CC mammogram of the right breast. 18 y/o patient.
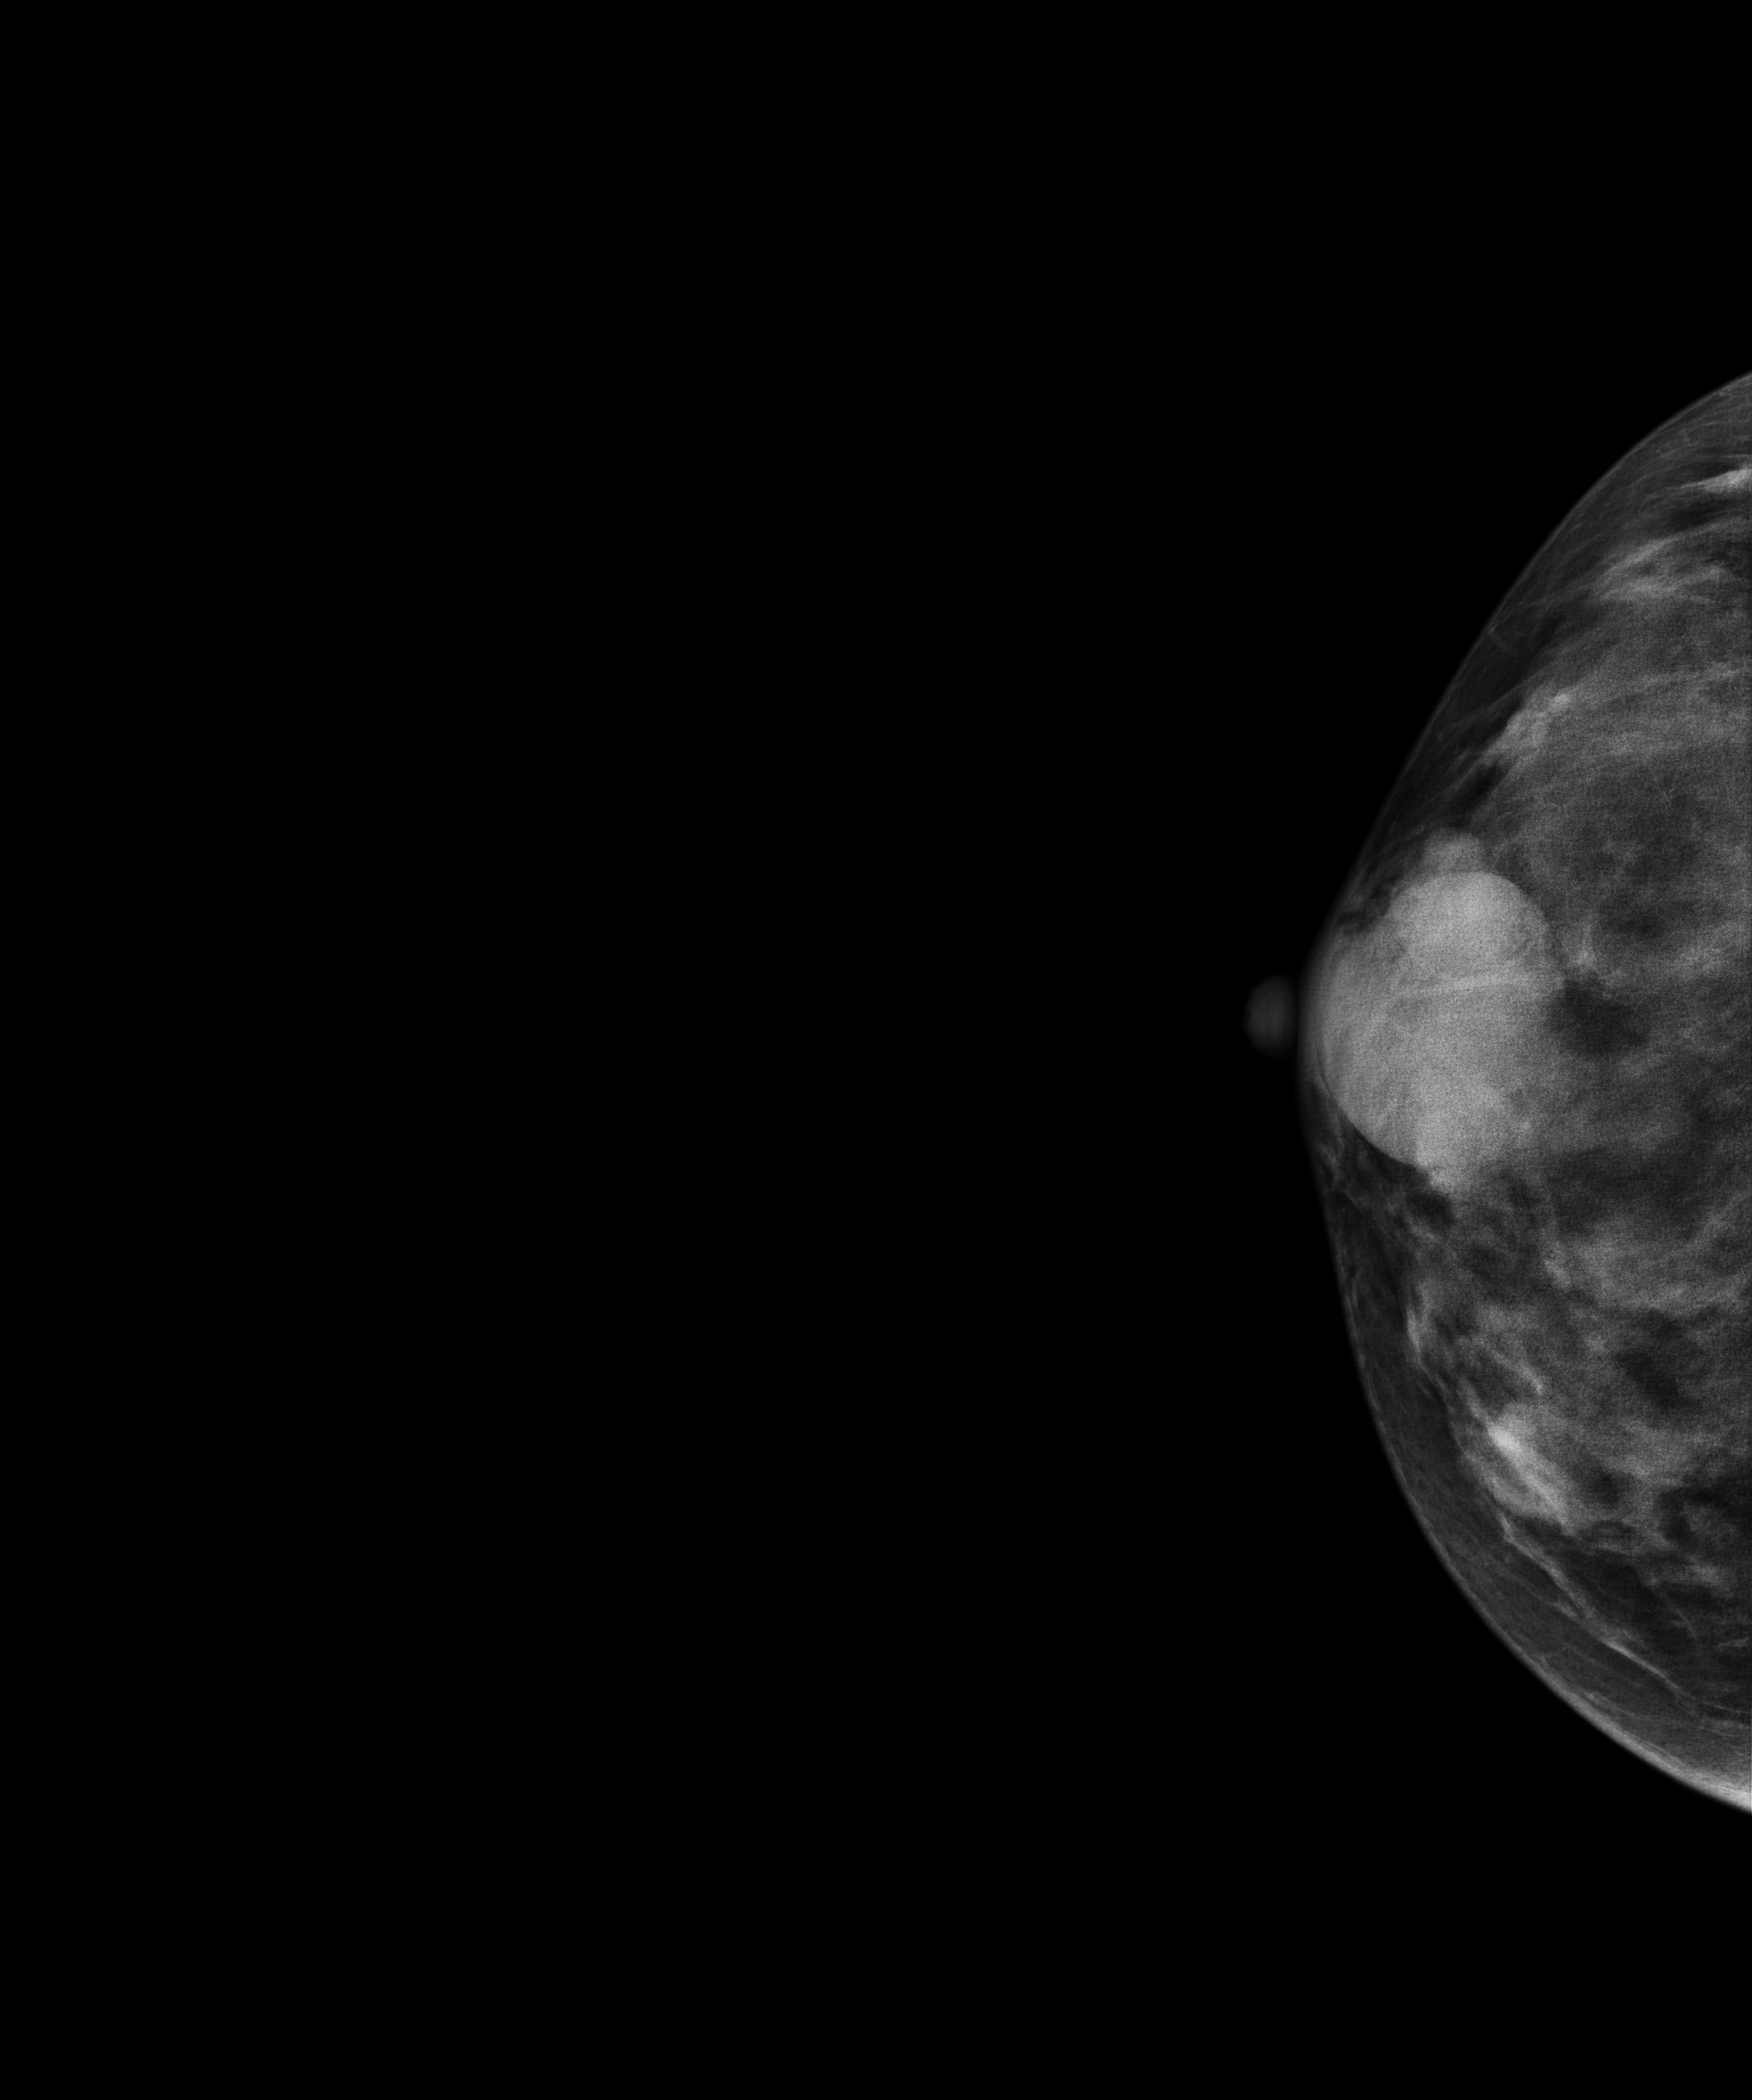
This breast has a mass, histologically confirmed benign.